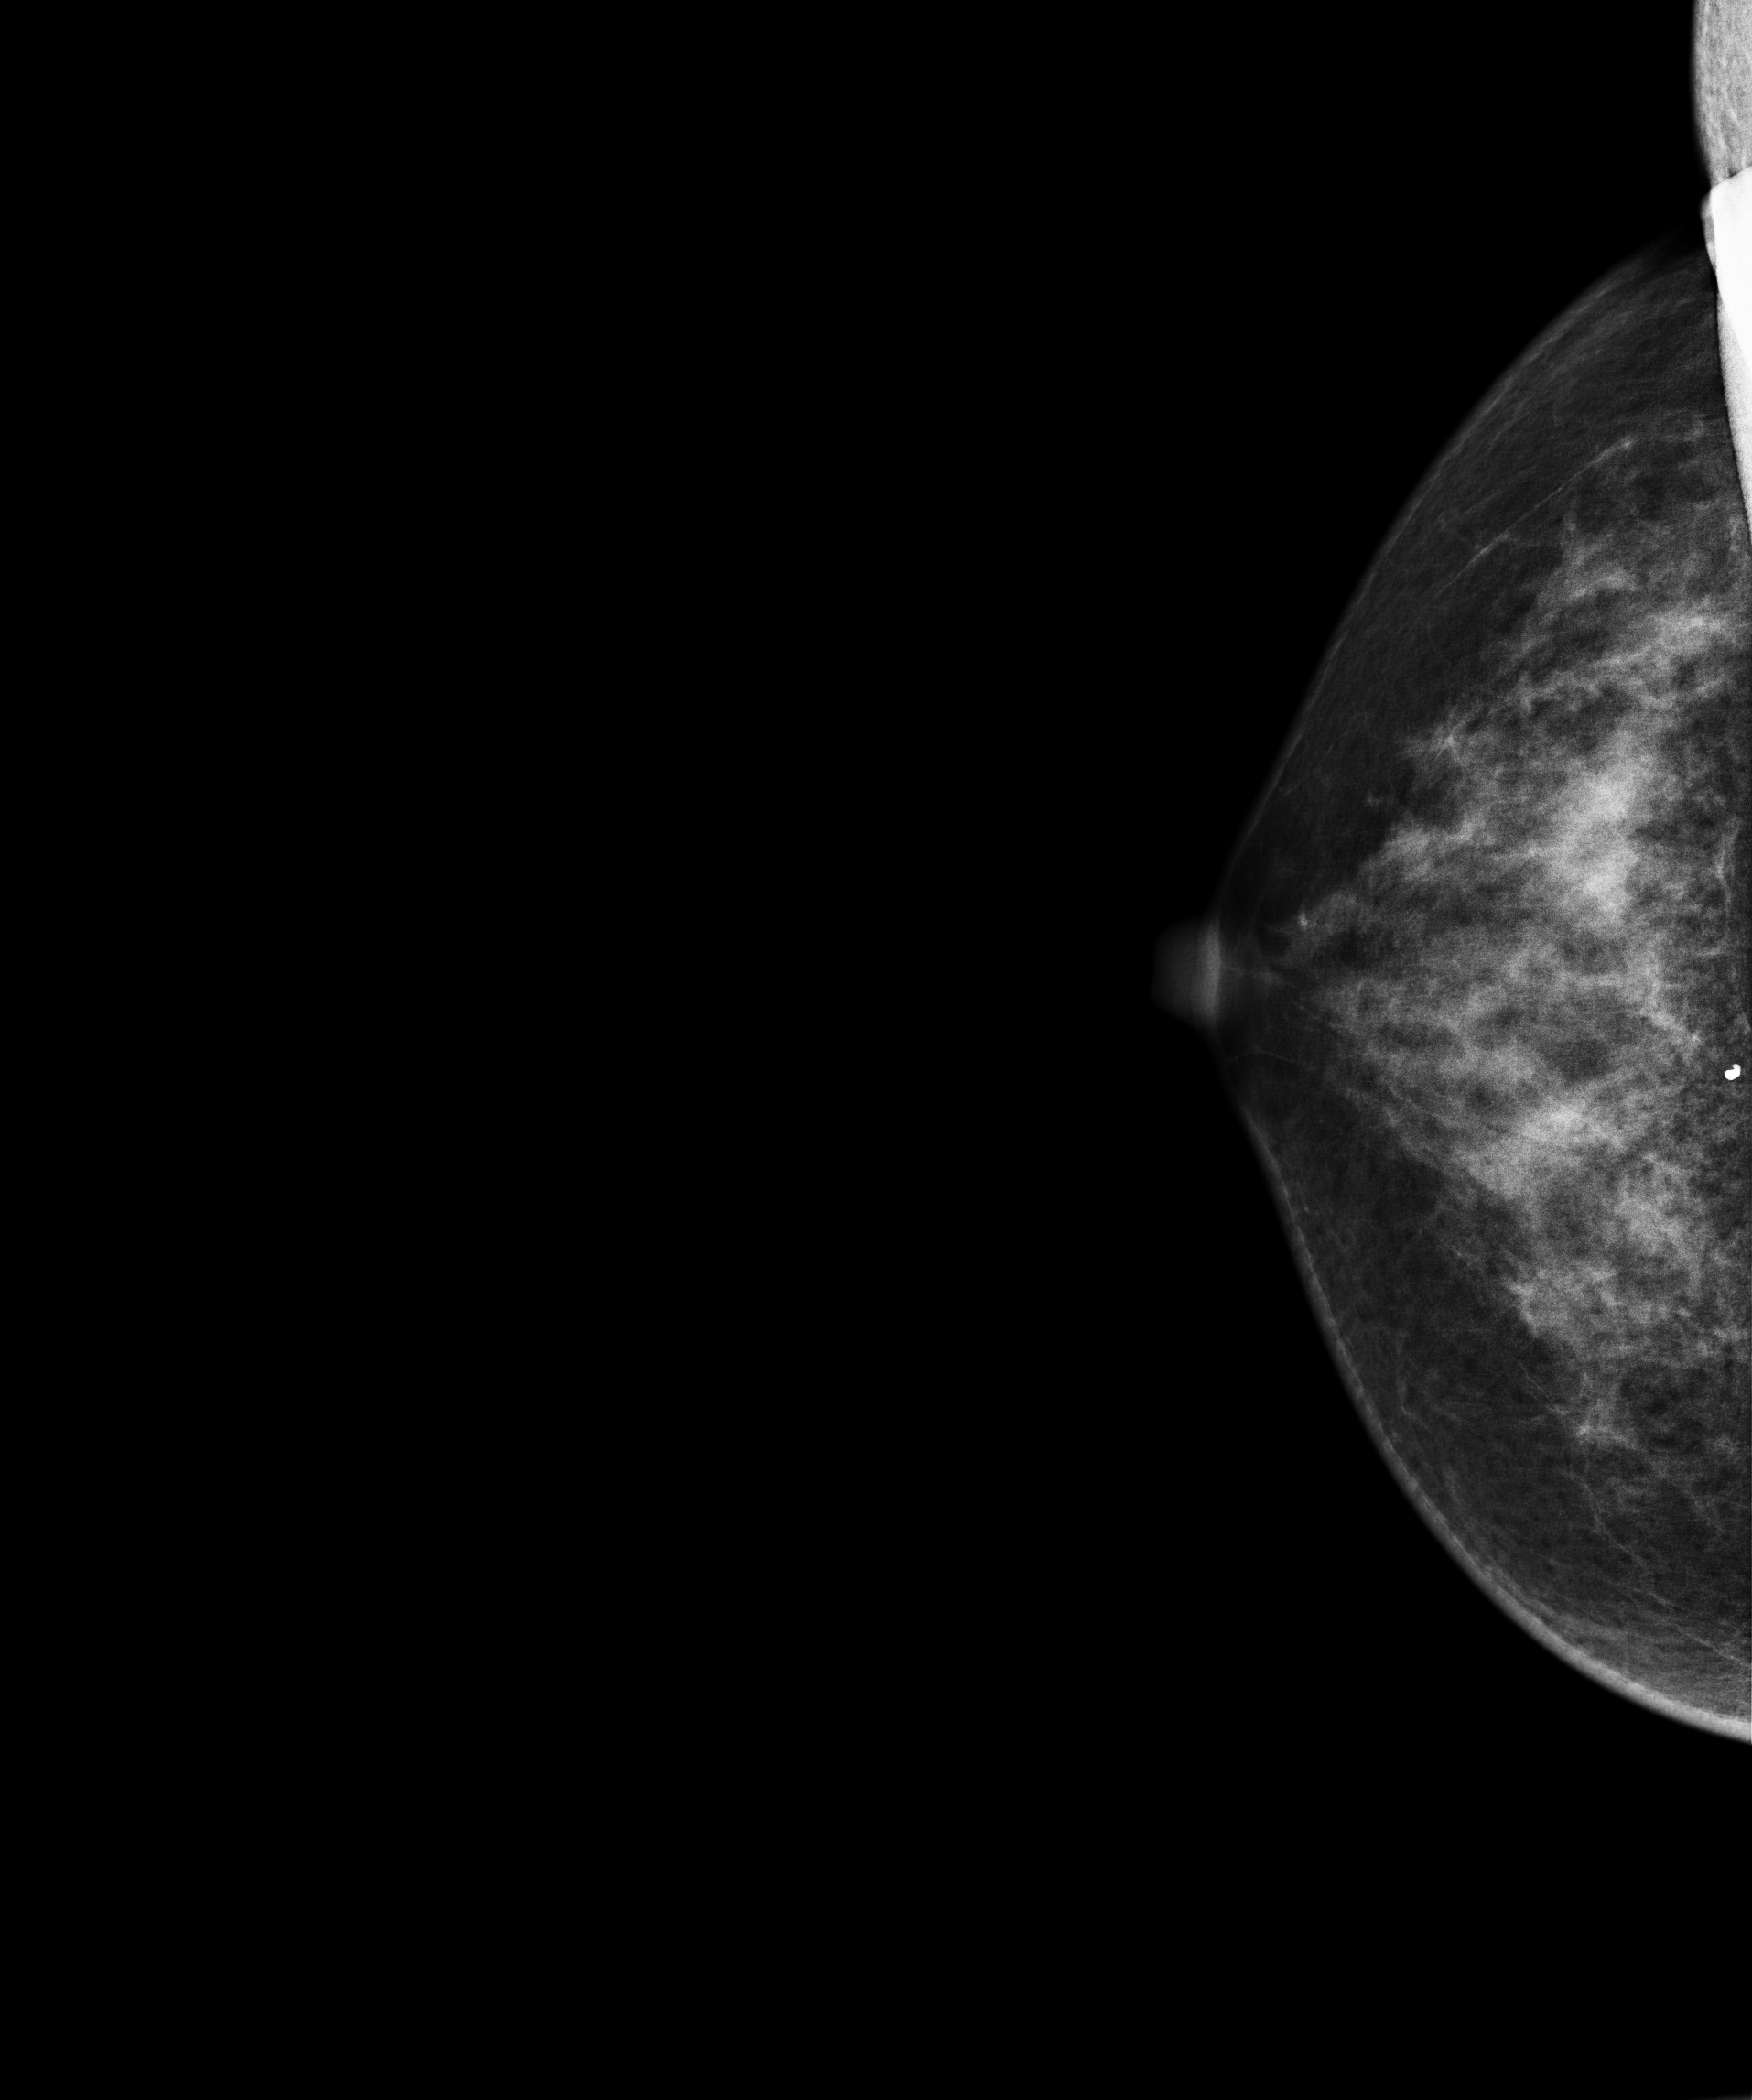
Mammogram — right CC. 44-year-old patient.
Contralateral breast — no documented abnormality on this side.